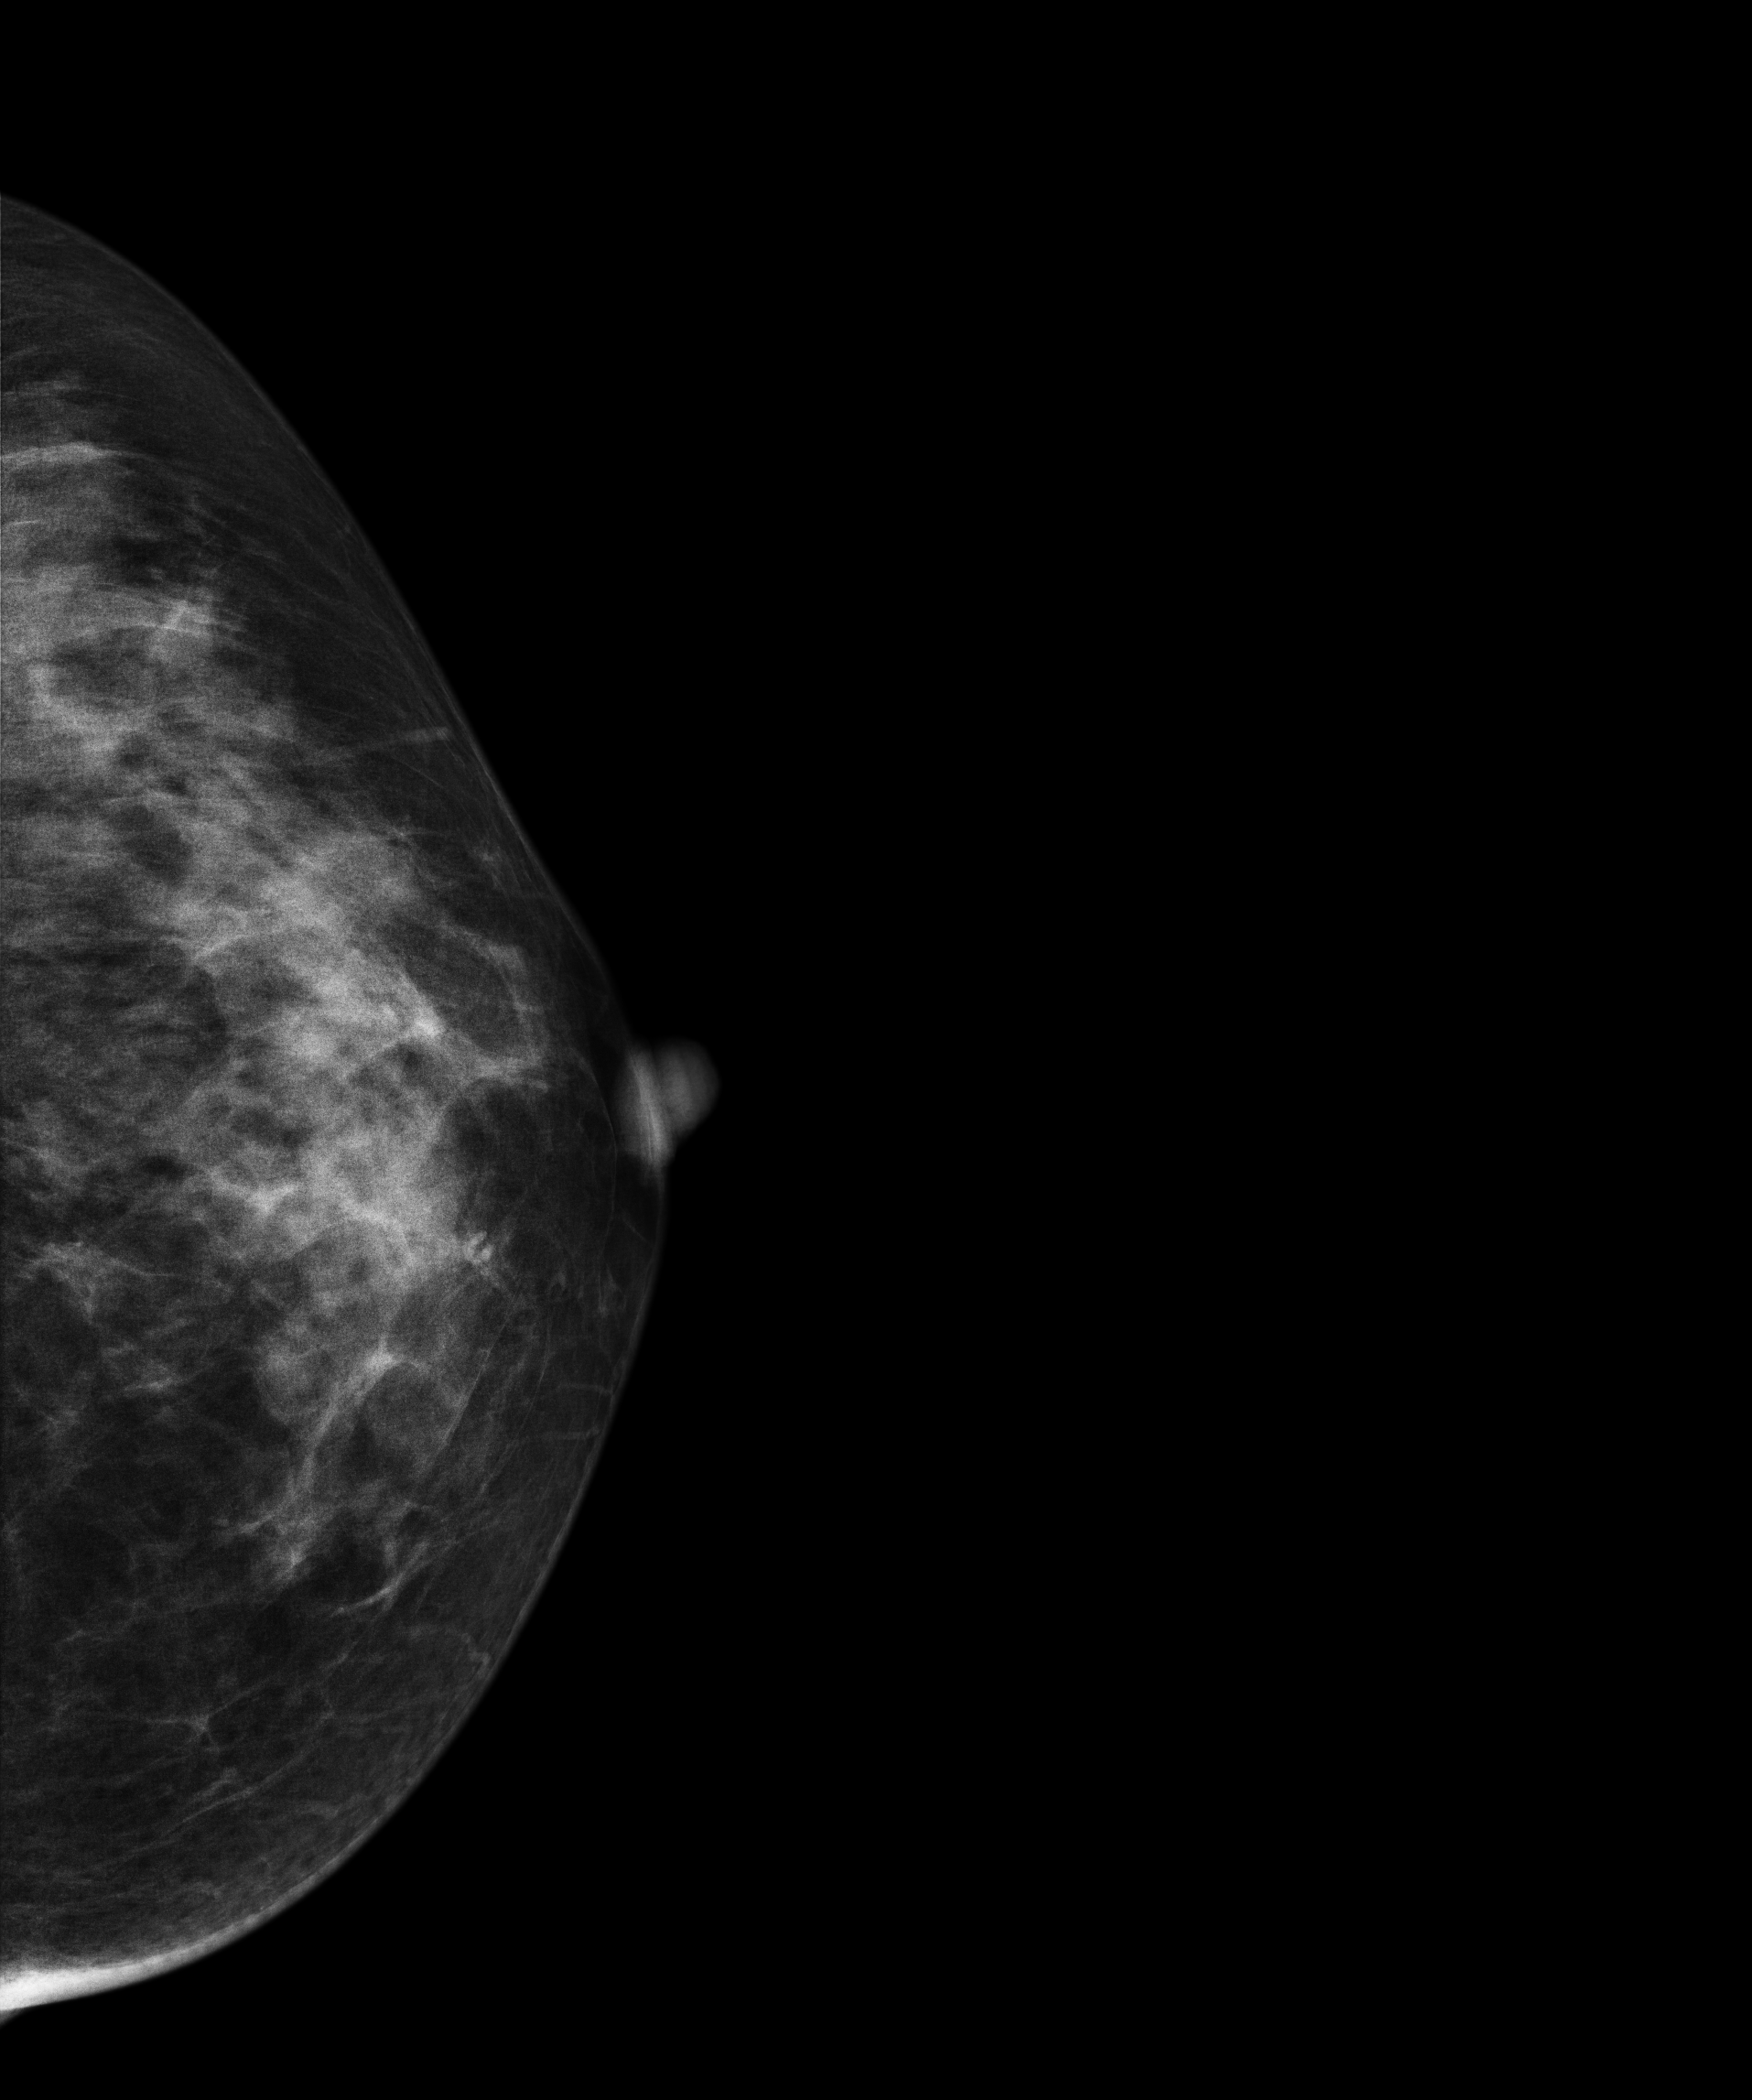
Left-breast mammogram, CC. 45 y/o patient.
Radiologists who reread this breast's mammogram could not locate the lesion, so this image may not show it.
This breast has a mass and calcifications, biopsy-confirmed malignant. Molecular subtype: luminal B.